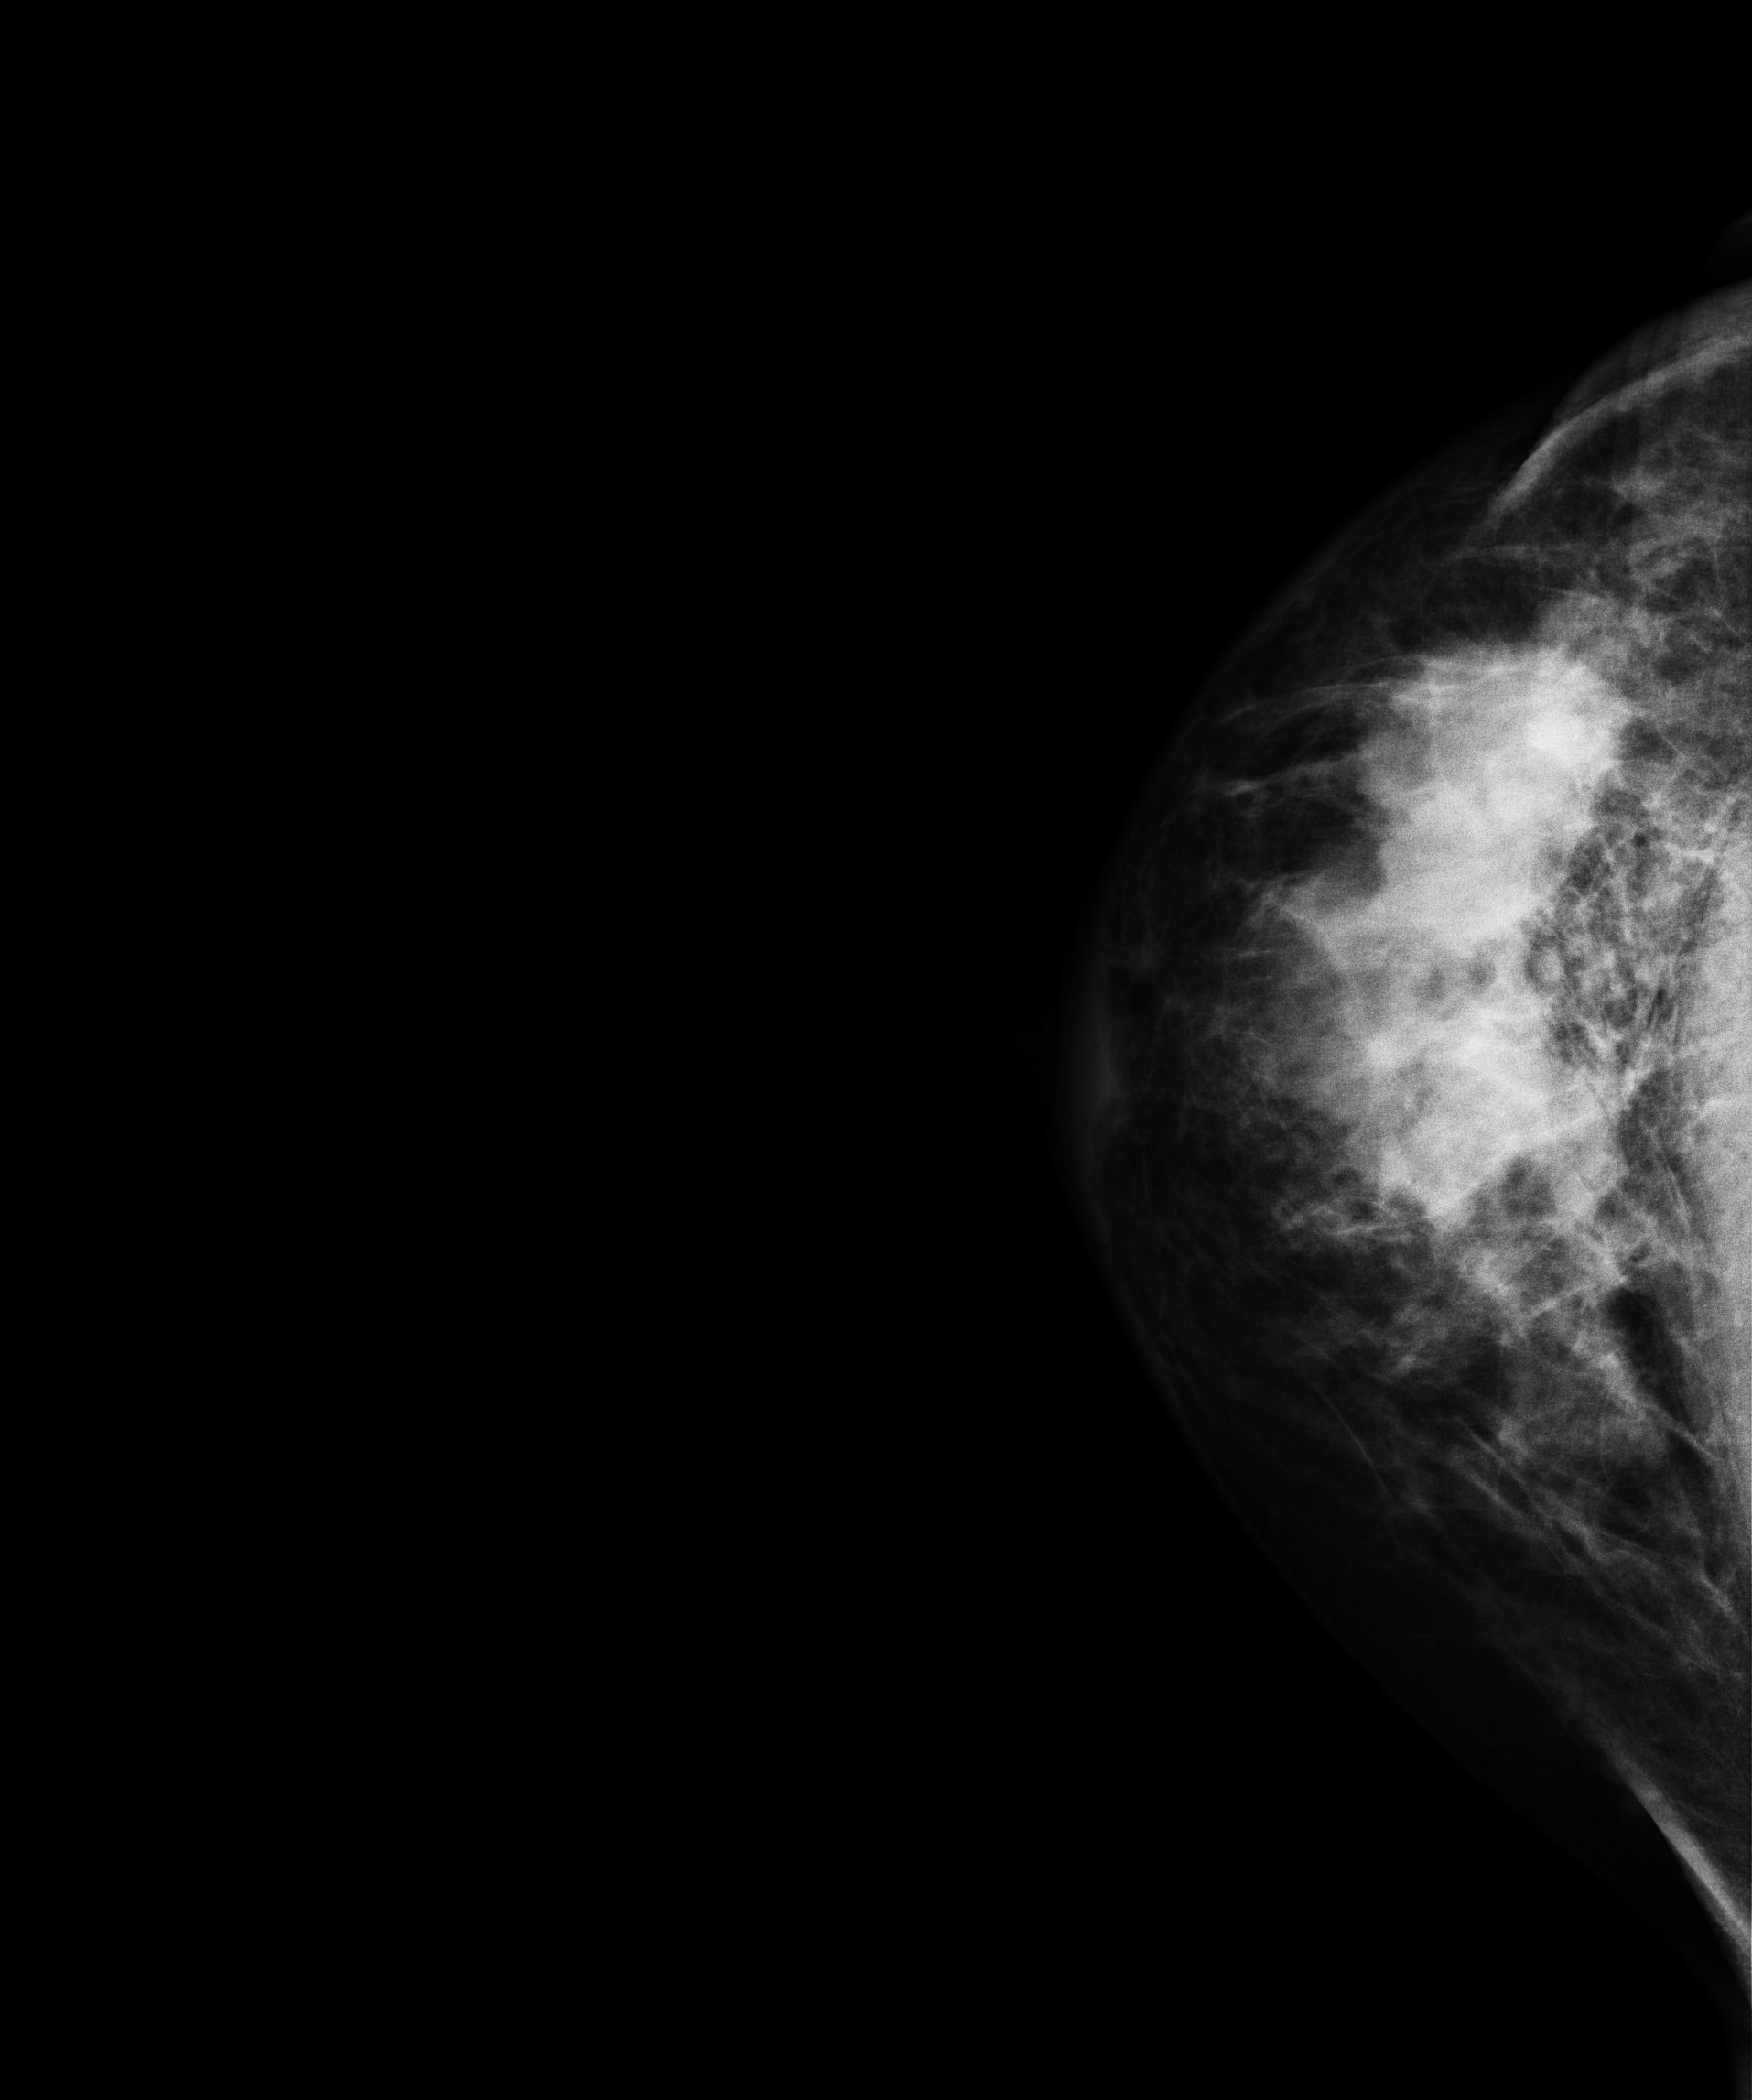
CC mammogram of the right breast. 51-year-old patient.
This breast has a mass, biopsy-confirmed malignant. Molecular subtype: luminal A.